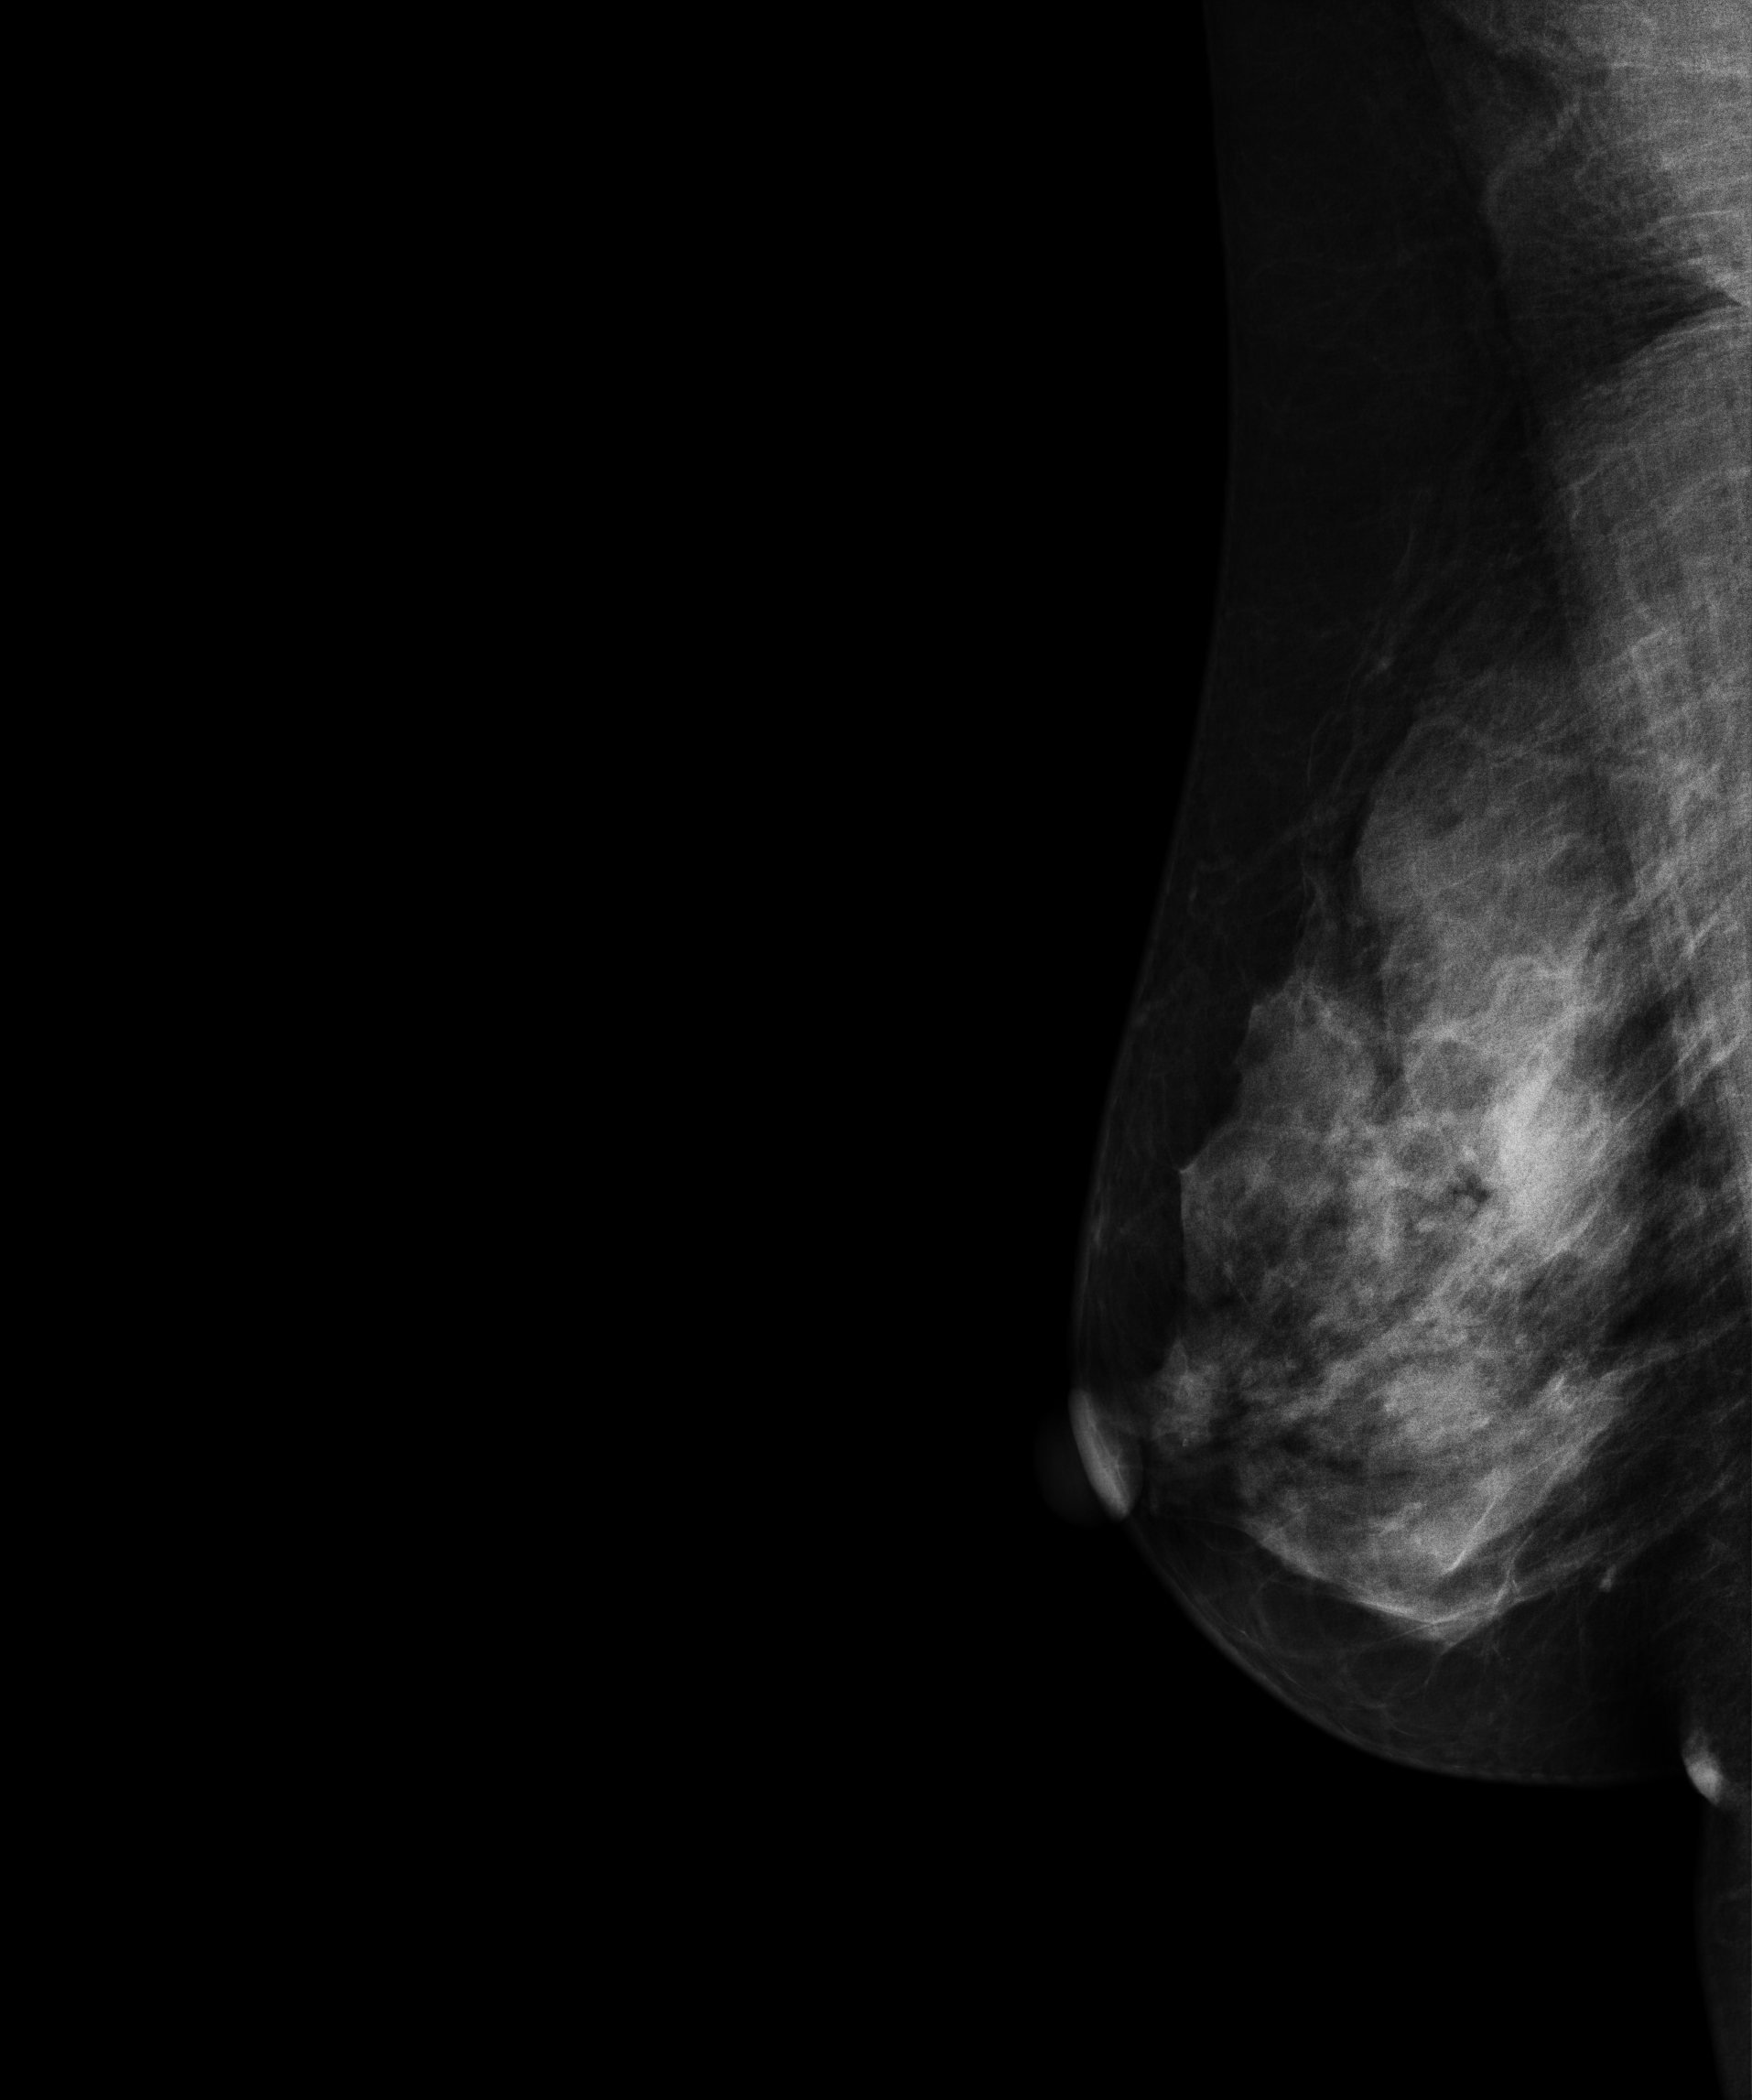
Right-breast mammogram, medio-lateral oblique. 47-year-old patient.
Contralateral breast — no documented abnormality on this side.